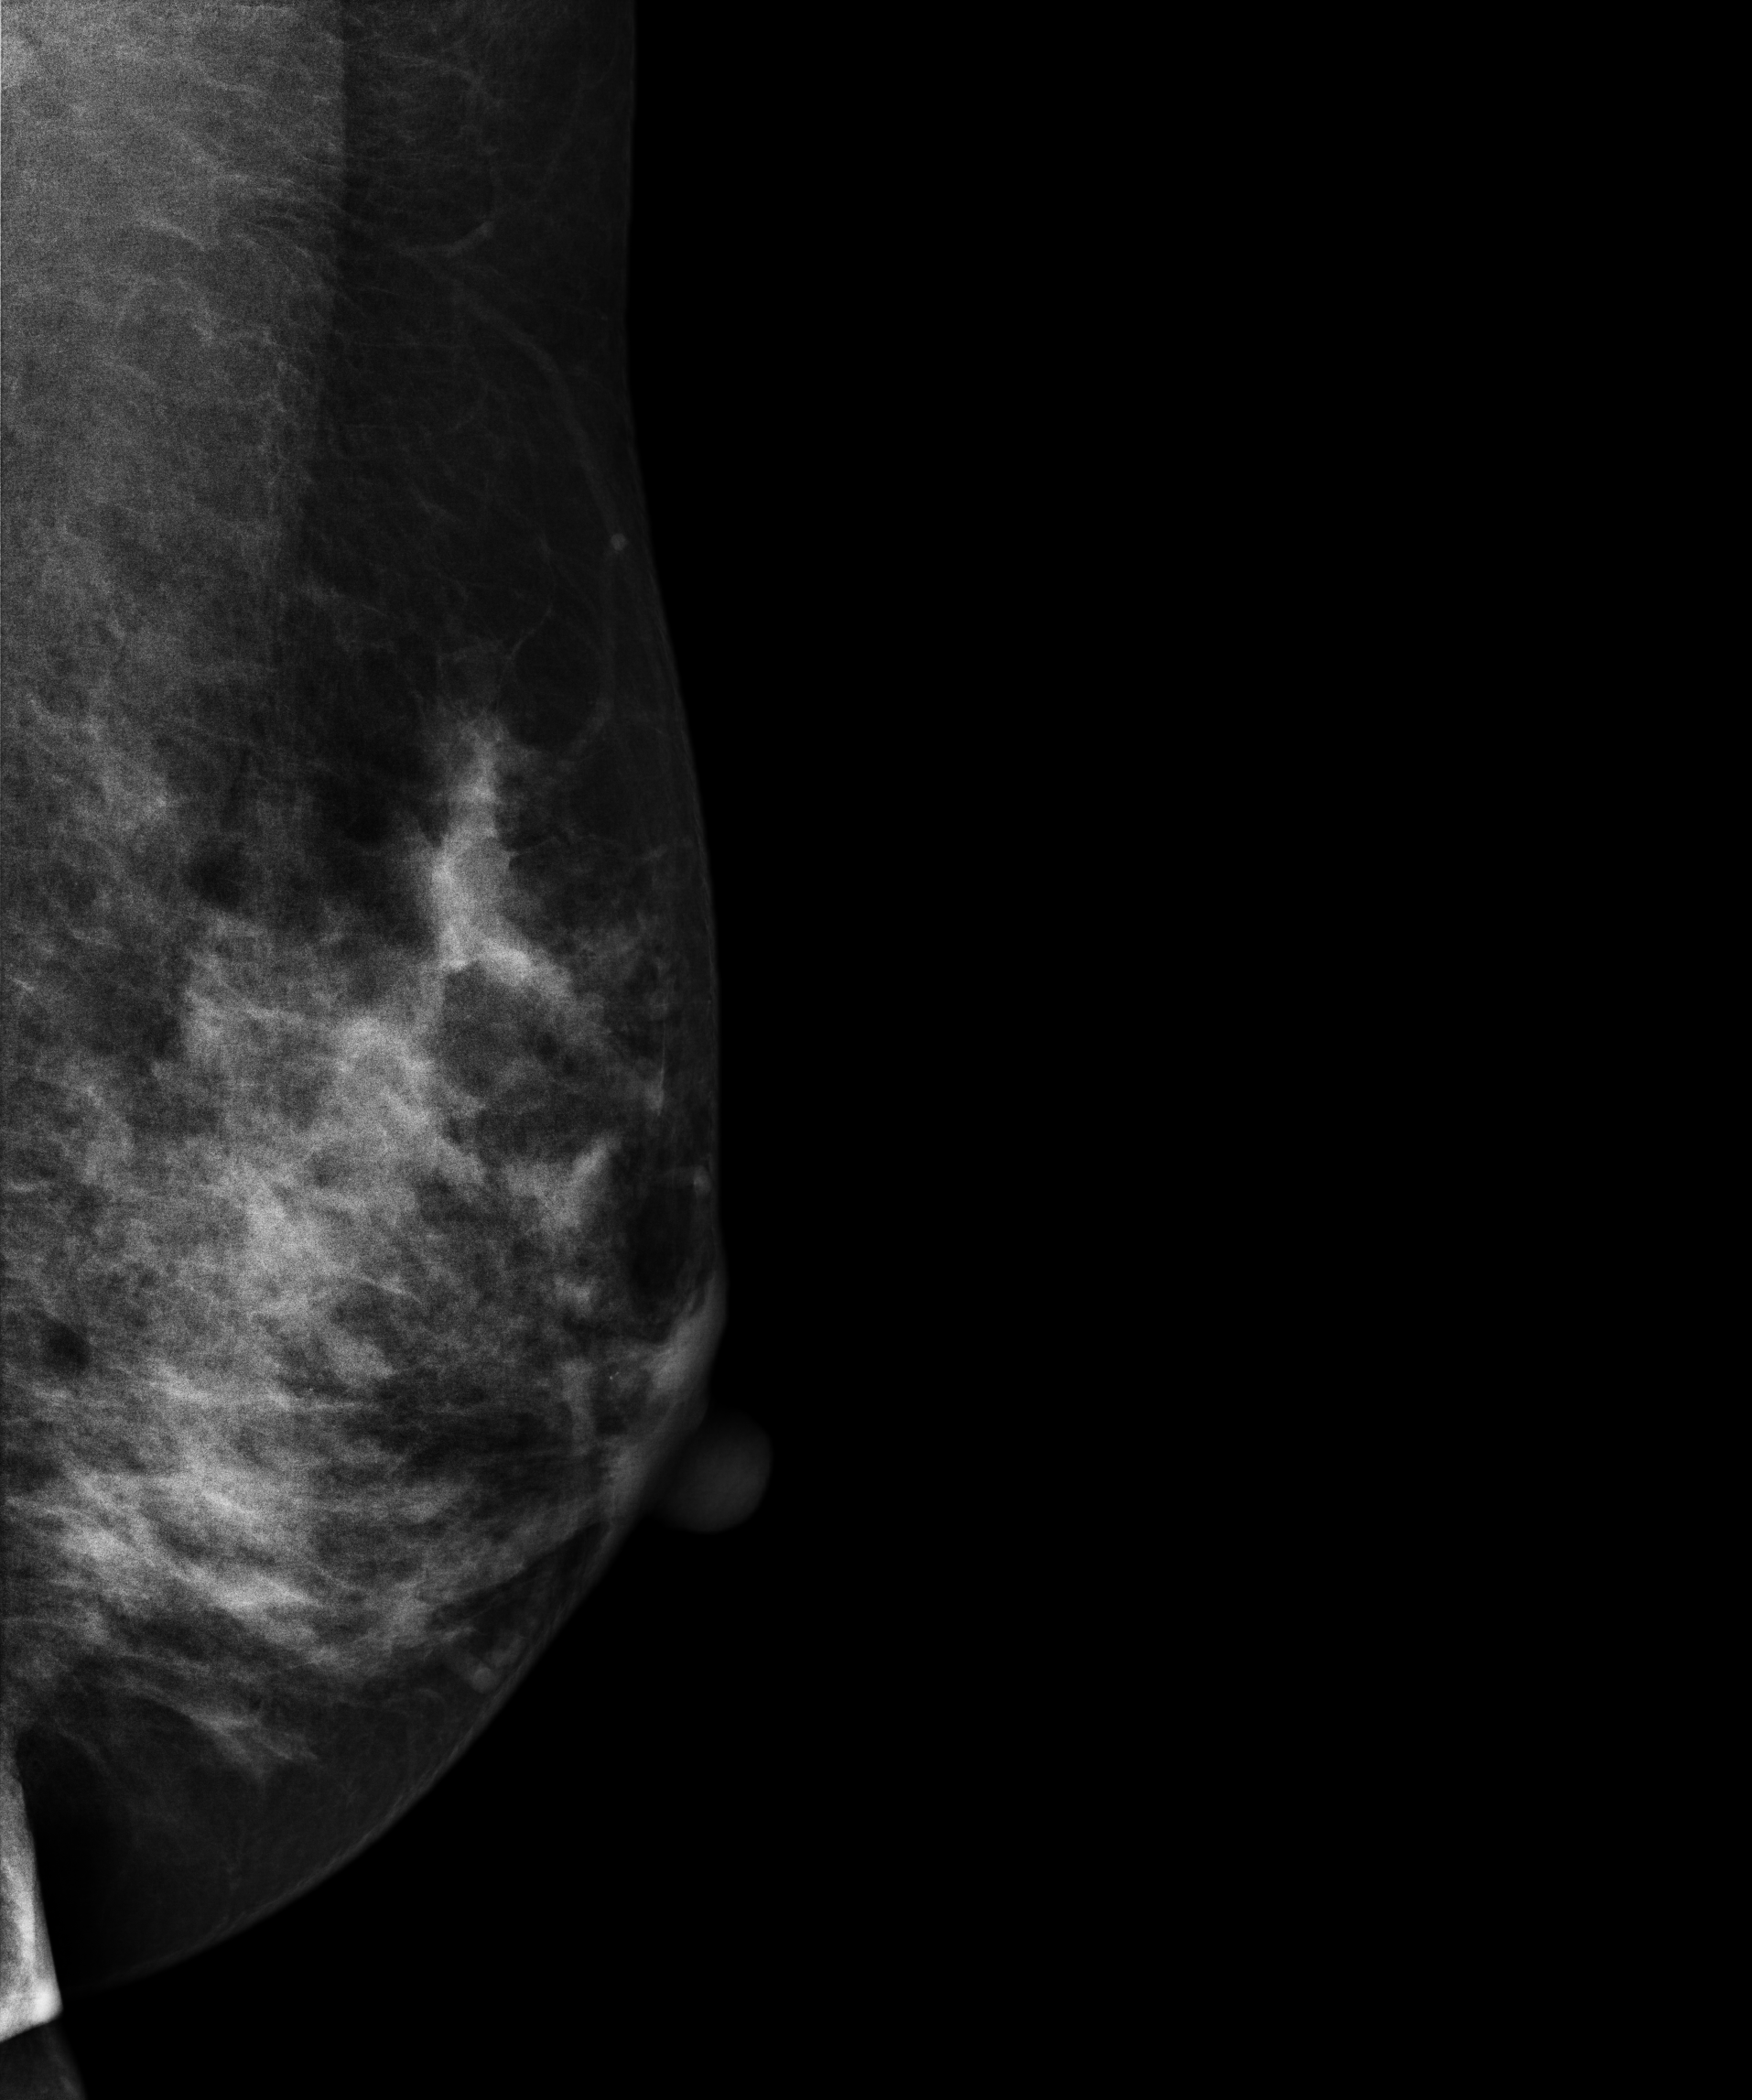
Mammogram — left MLO. 45 y/o patient.
This breast has a mass, biopsy-confirmed malignant.